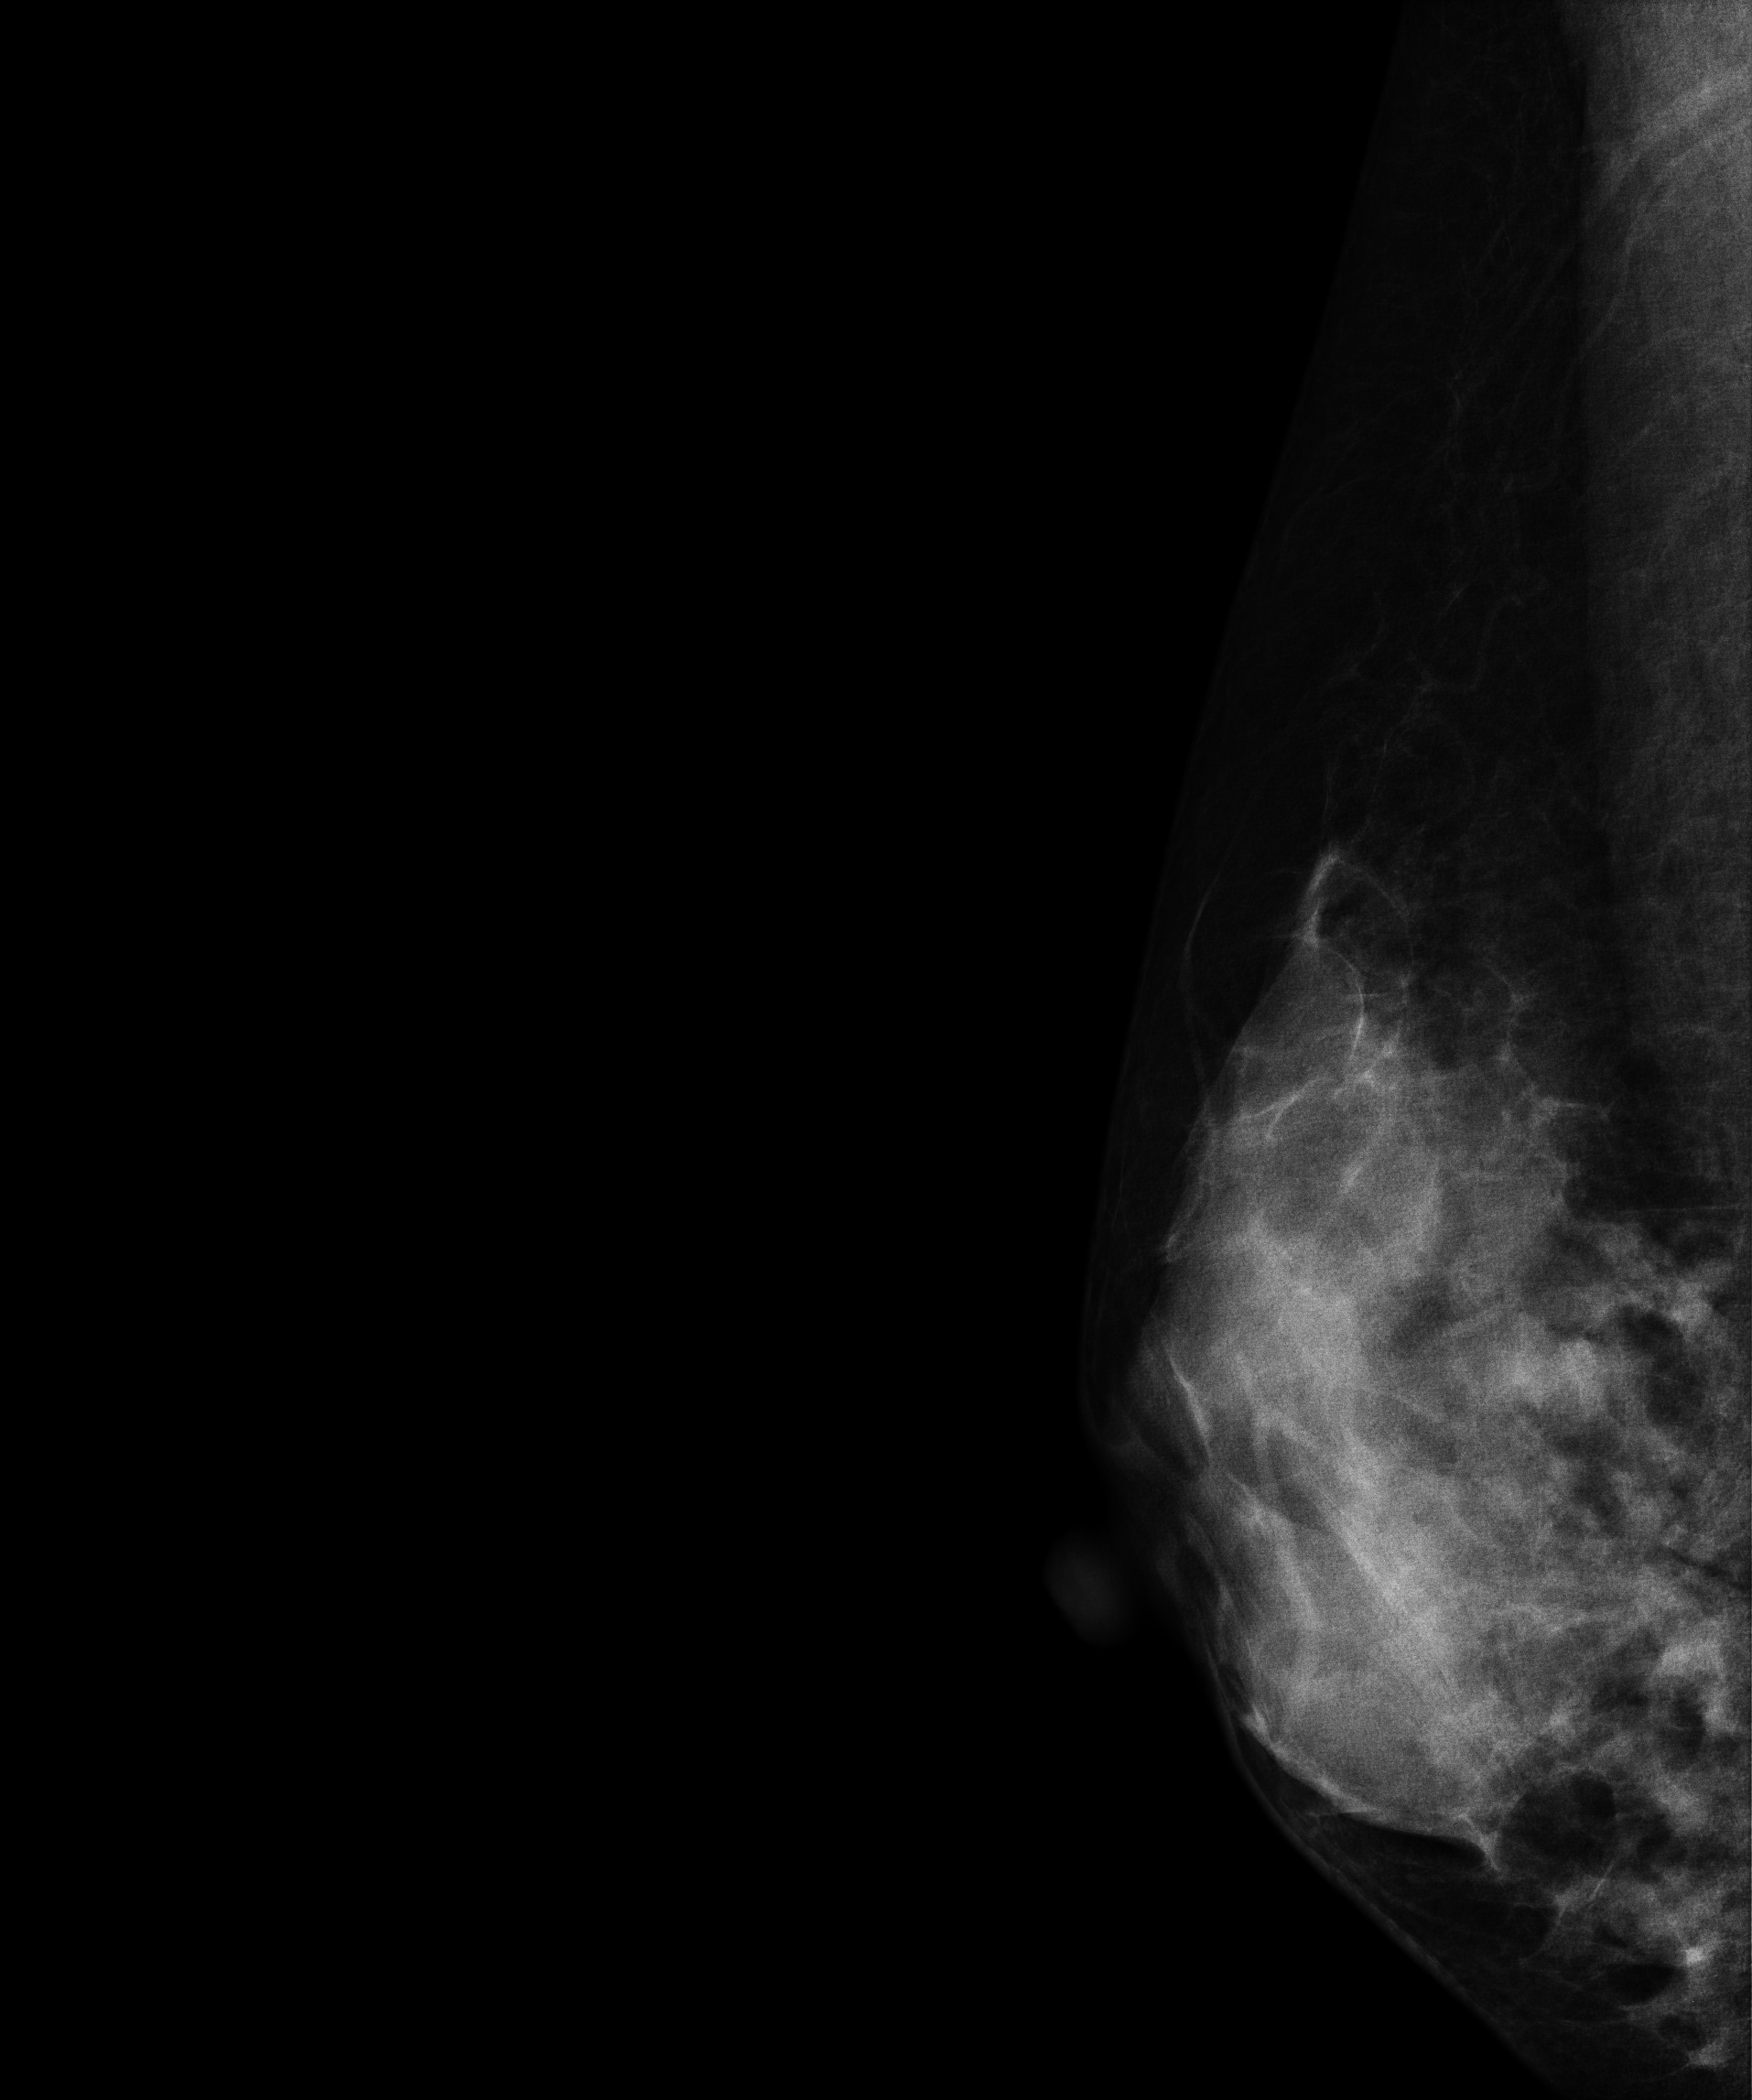
Mammogram, right breast, MLO view. 45-year-old patient.
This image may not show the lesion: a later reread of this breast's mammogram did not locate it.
This breast has a mass, biopsy-proven malignant.